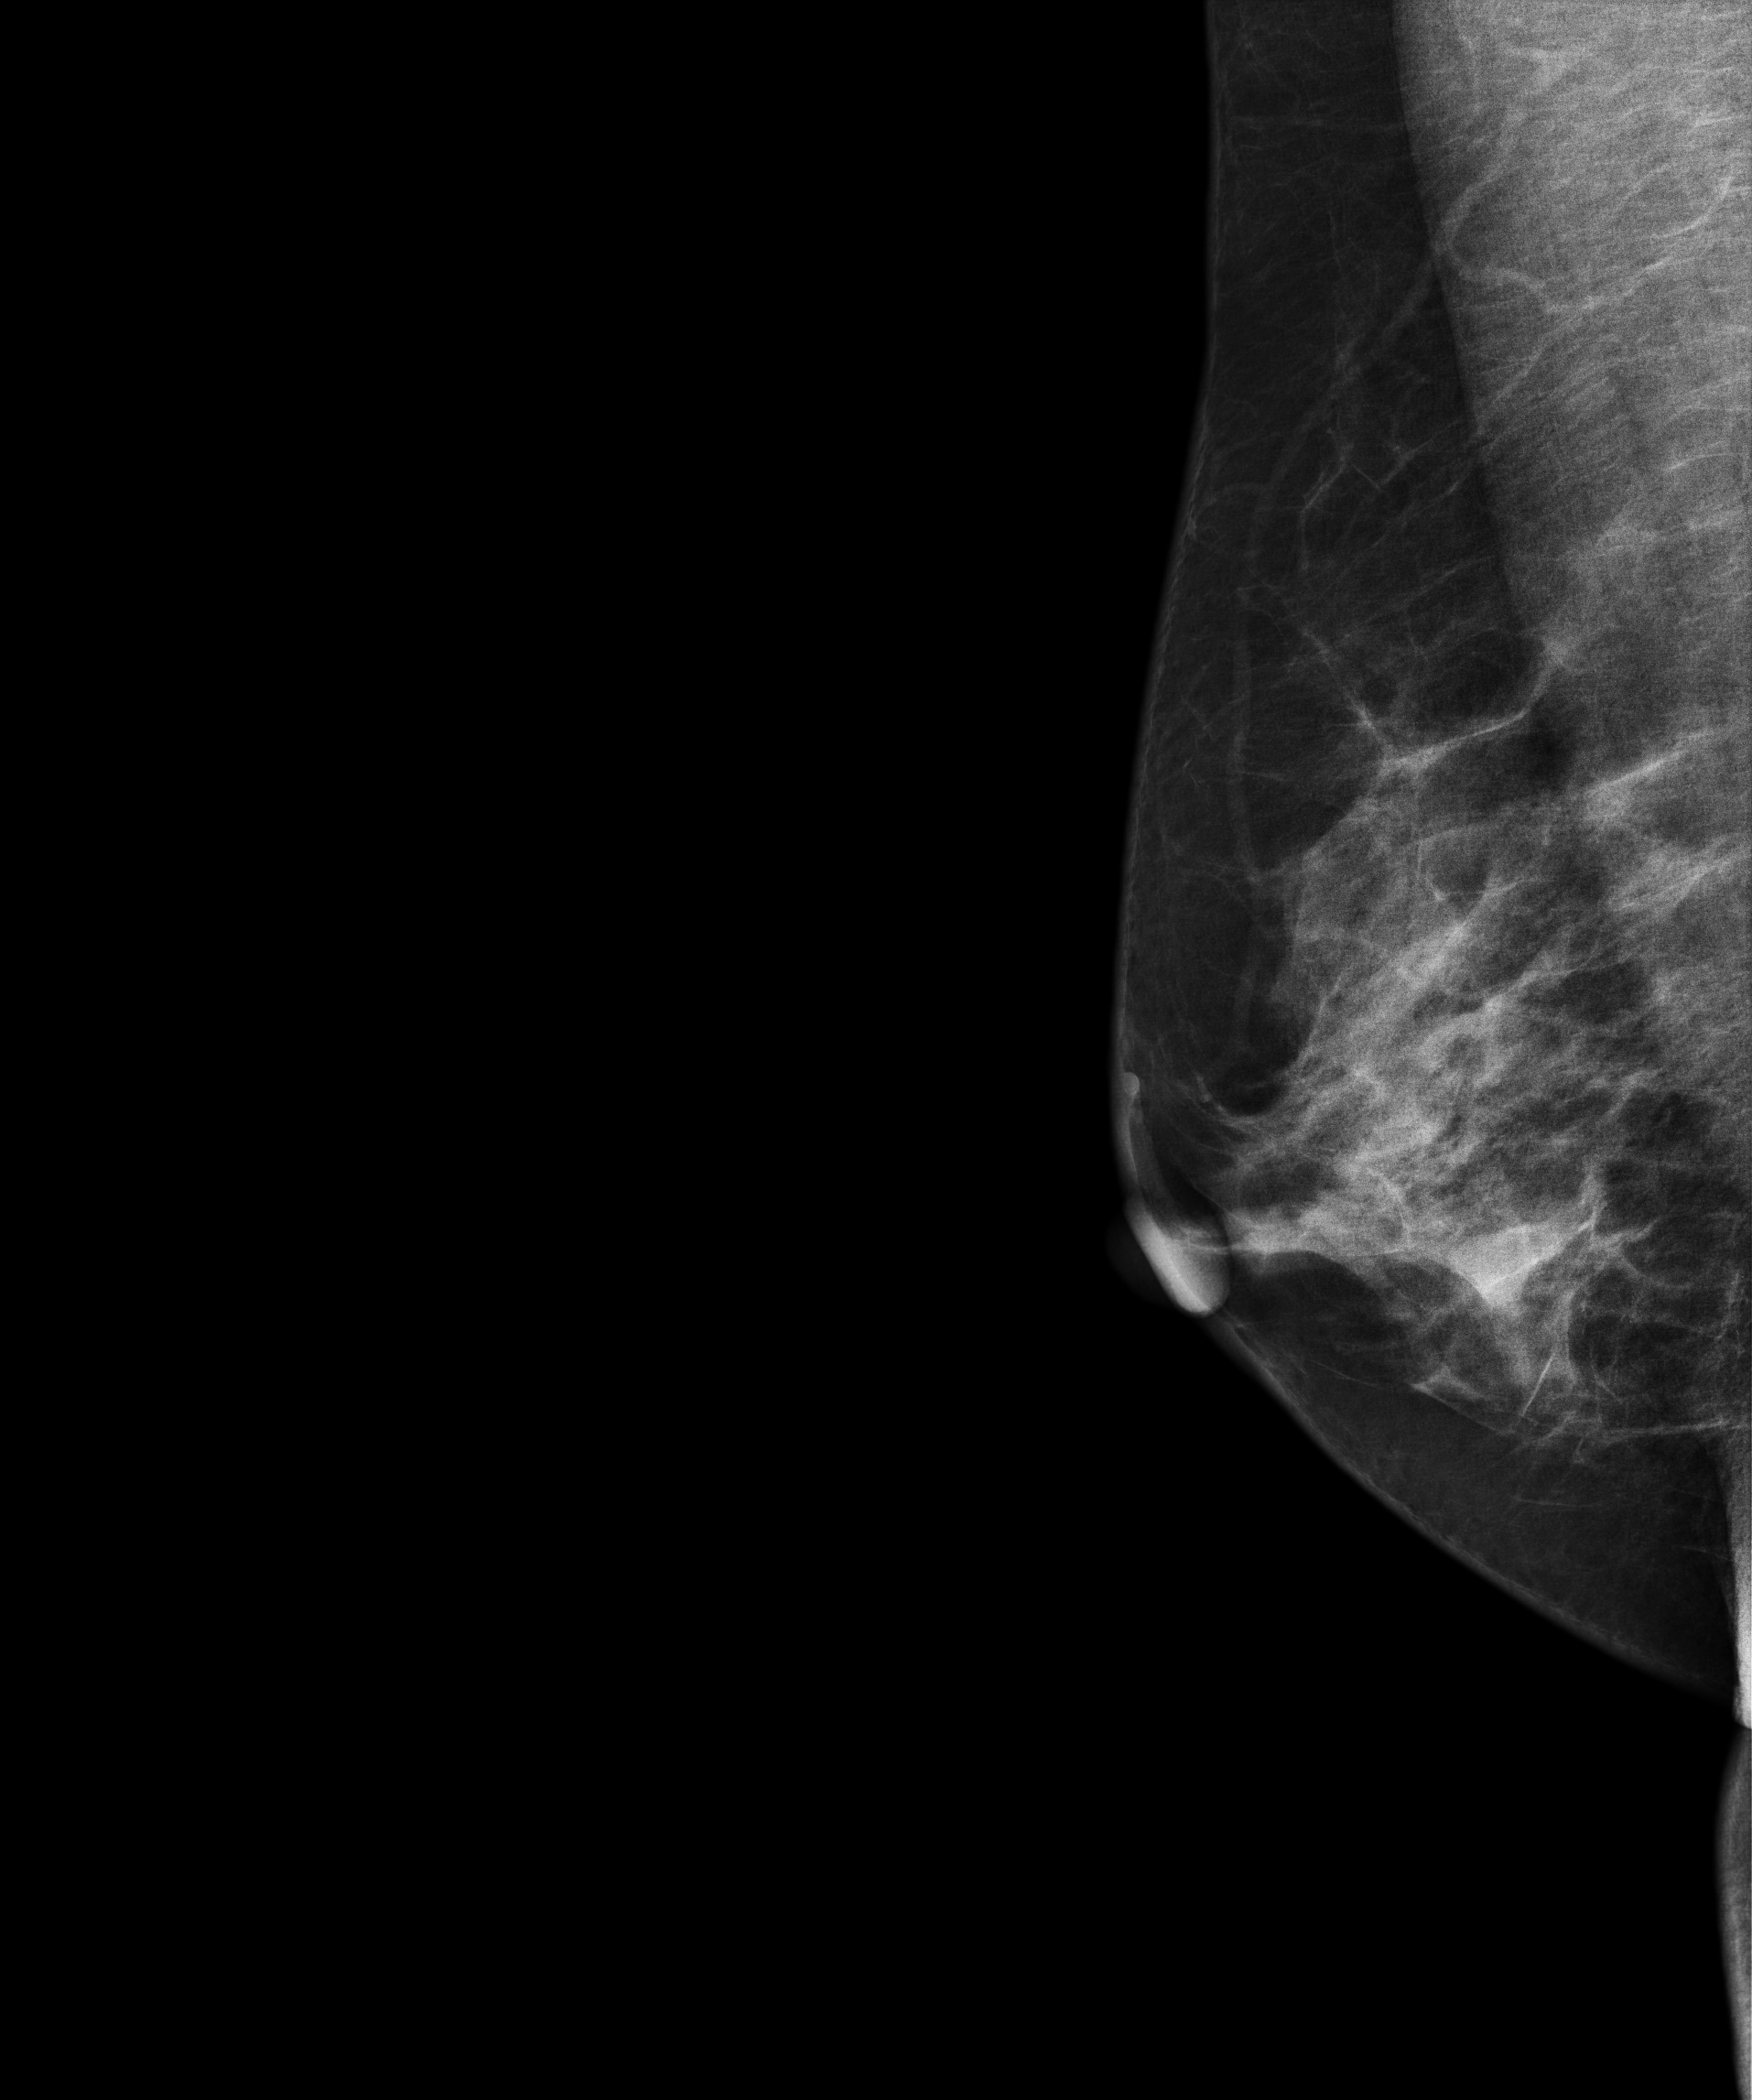
Digital mammography. Right breast, medio-lateral oblique projection. Patient age 58.
Contralateral breast — no documented abnormality on this side.